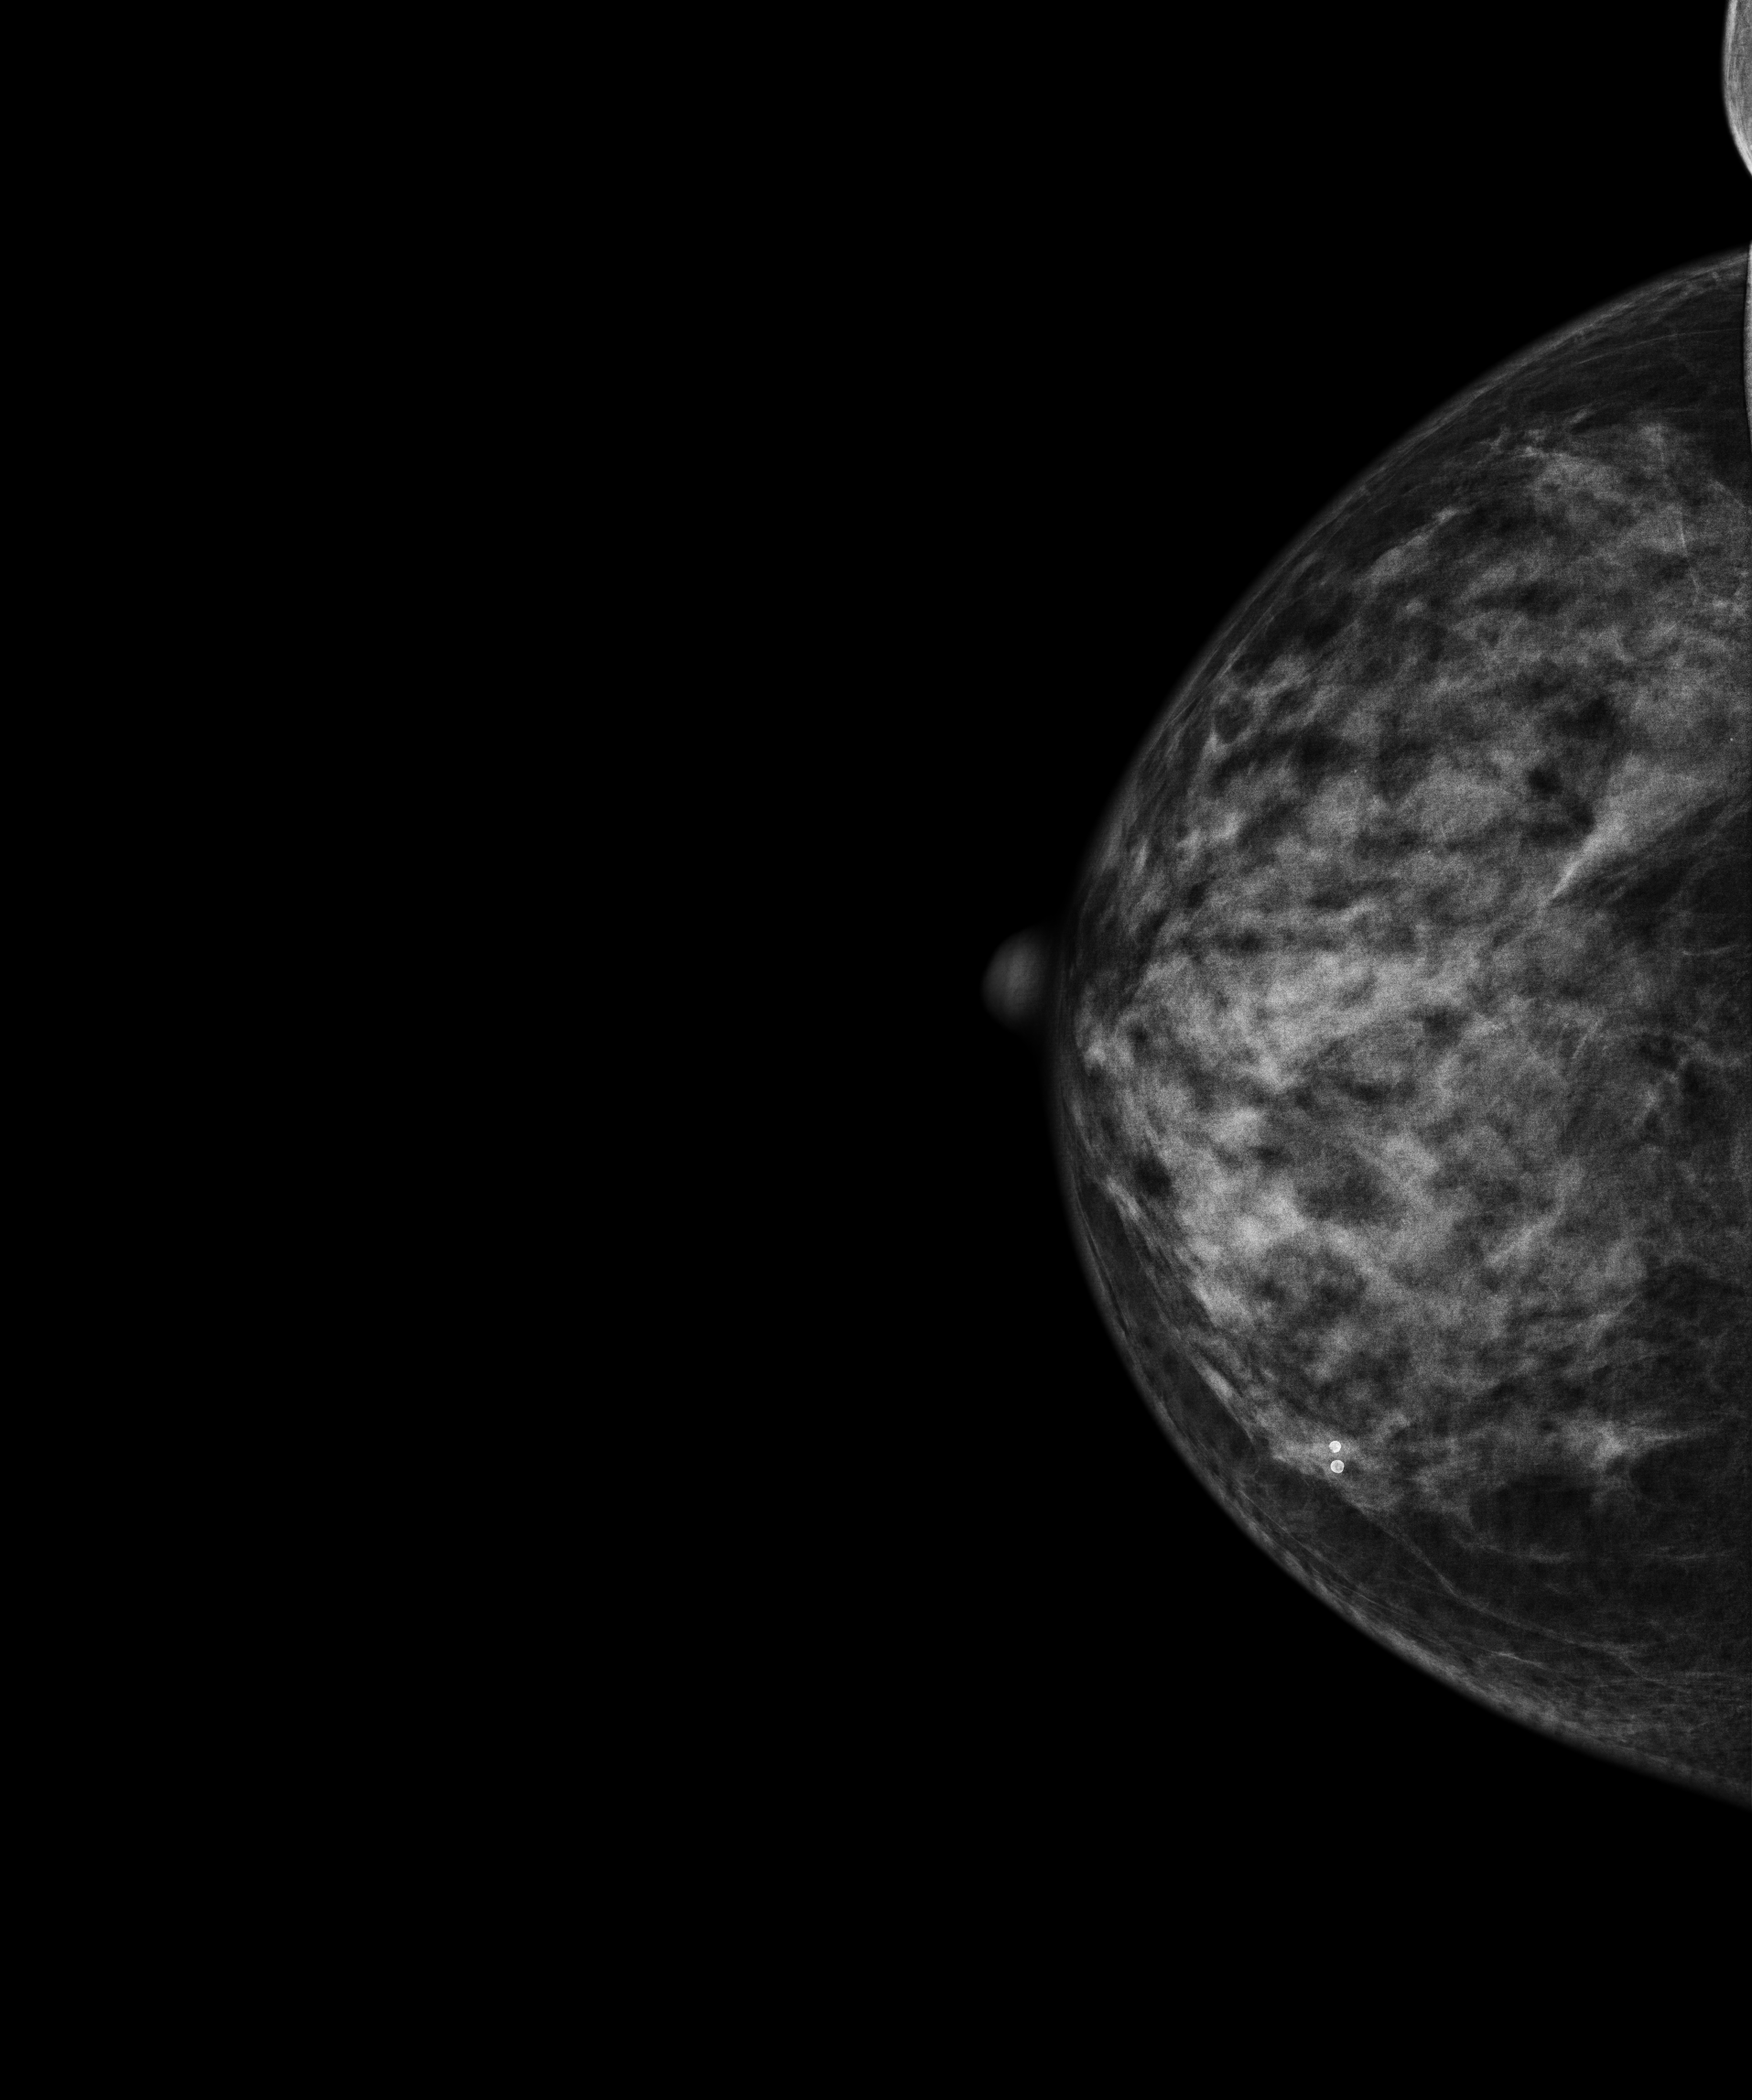
CC mammogram of the right breast. 60 y/o patient.
Contralateral breast — no documented abnormality on this side.